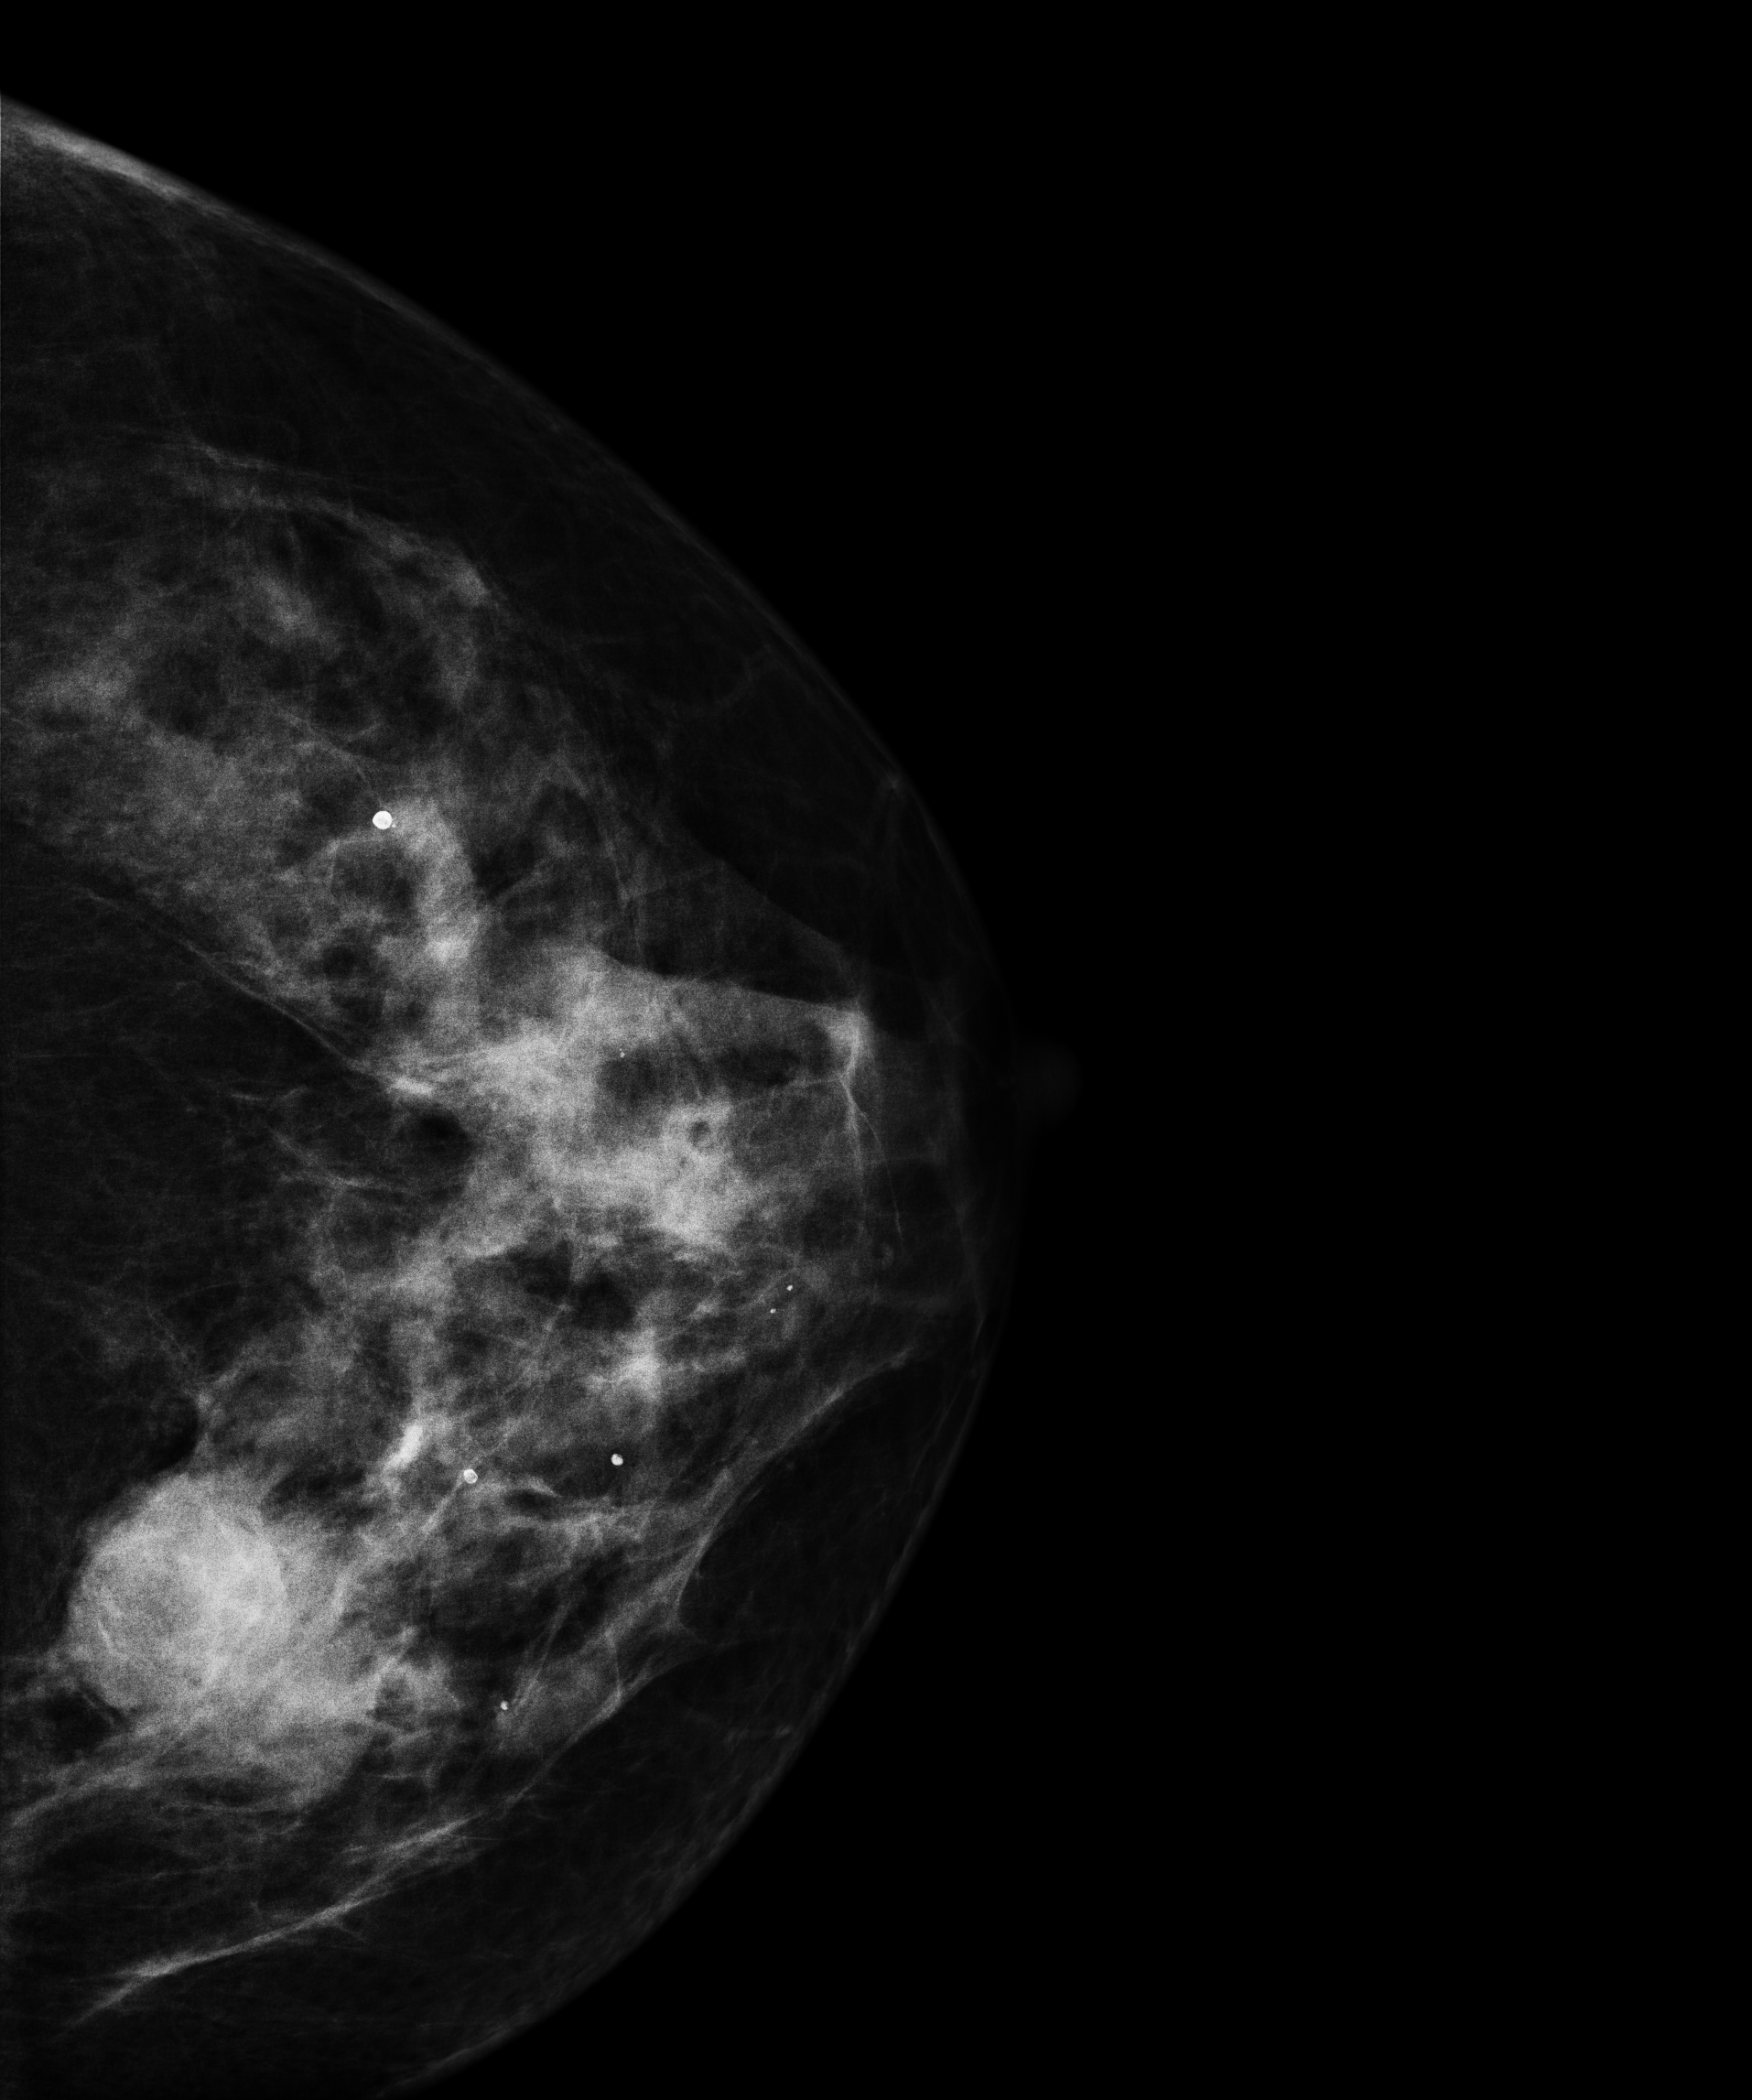
CC mammogram of the left breast. 58-year-old patient.
This breast has a mass, biopsy-proven malignant. Molecular subtype: luminal A.